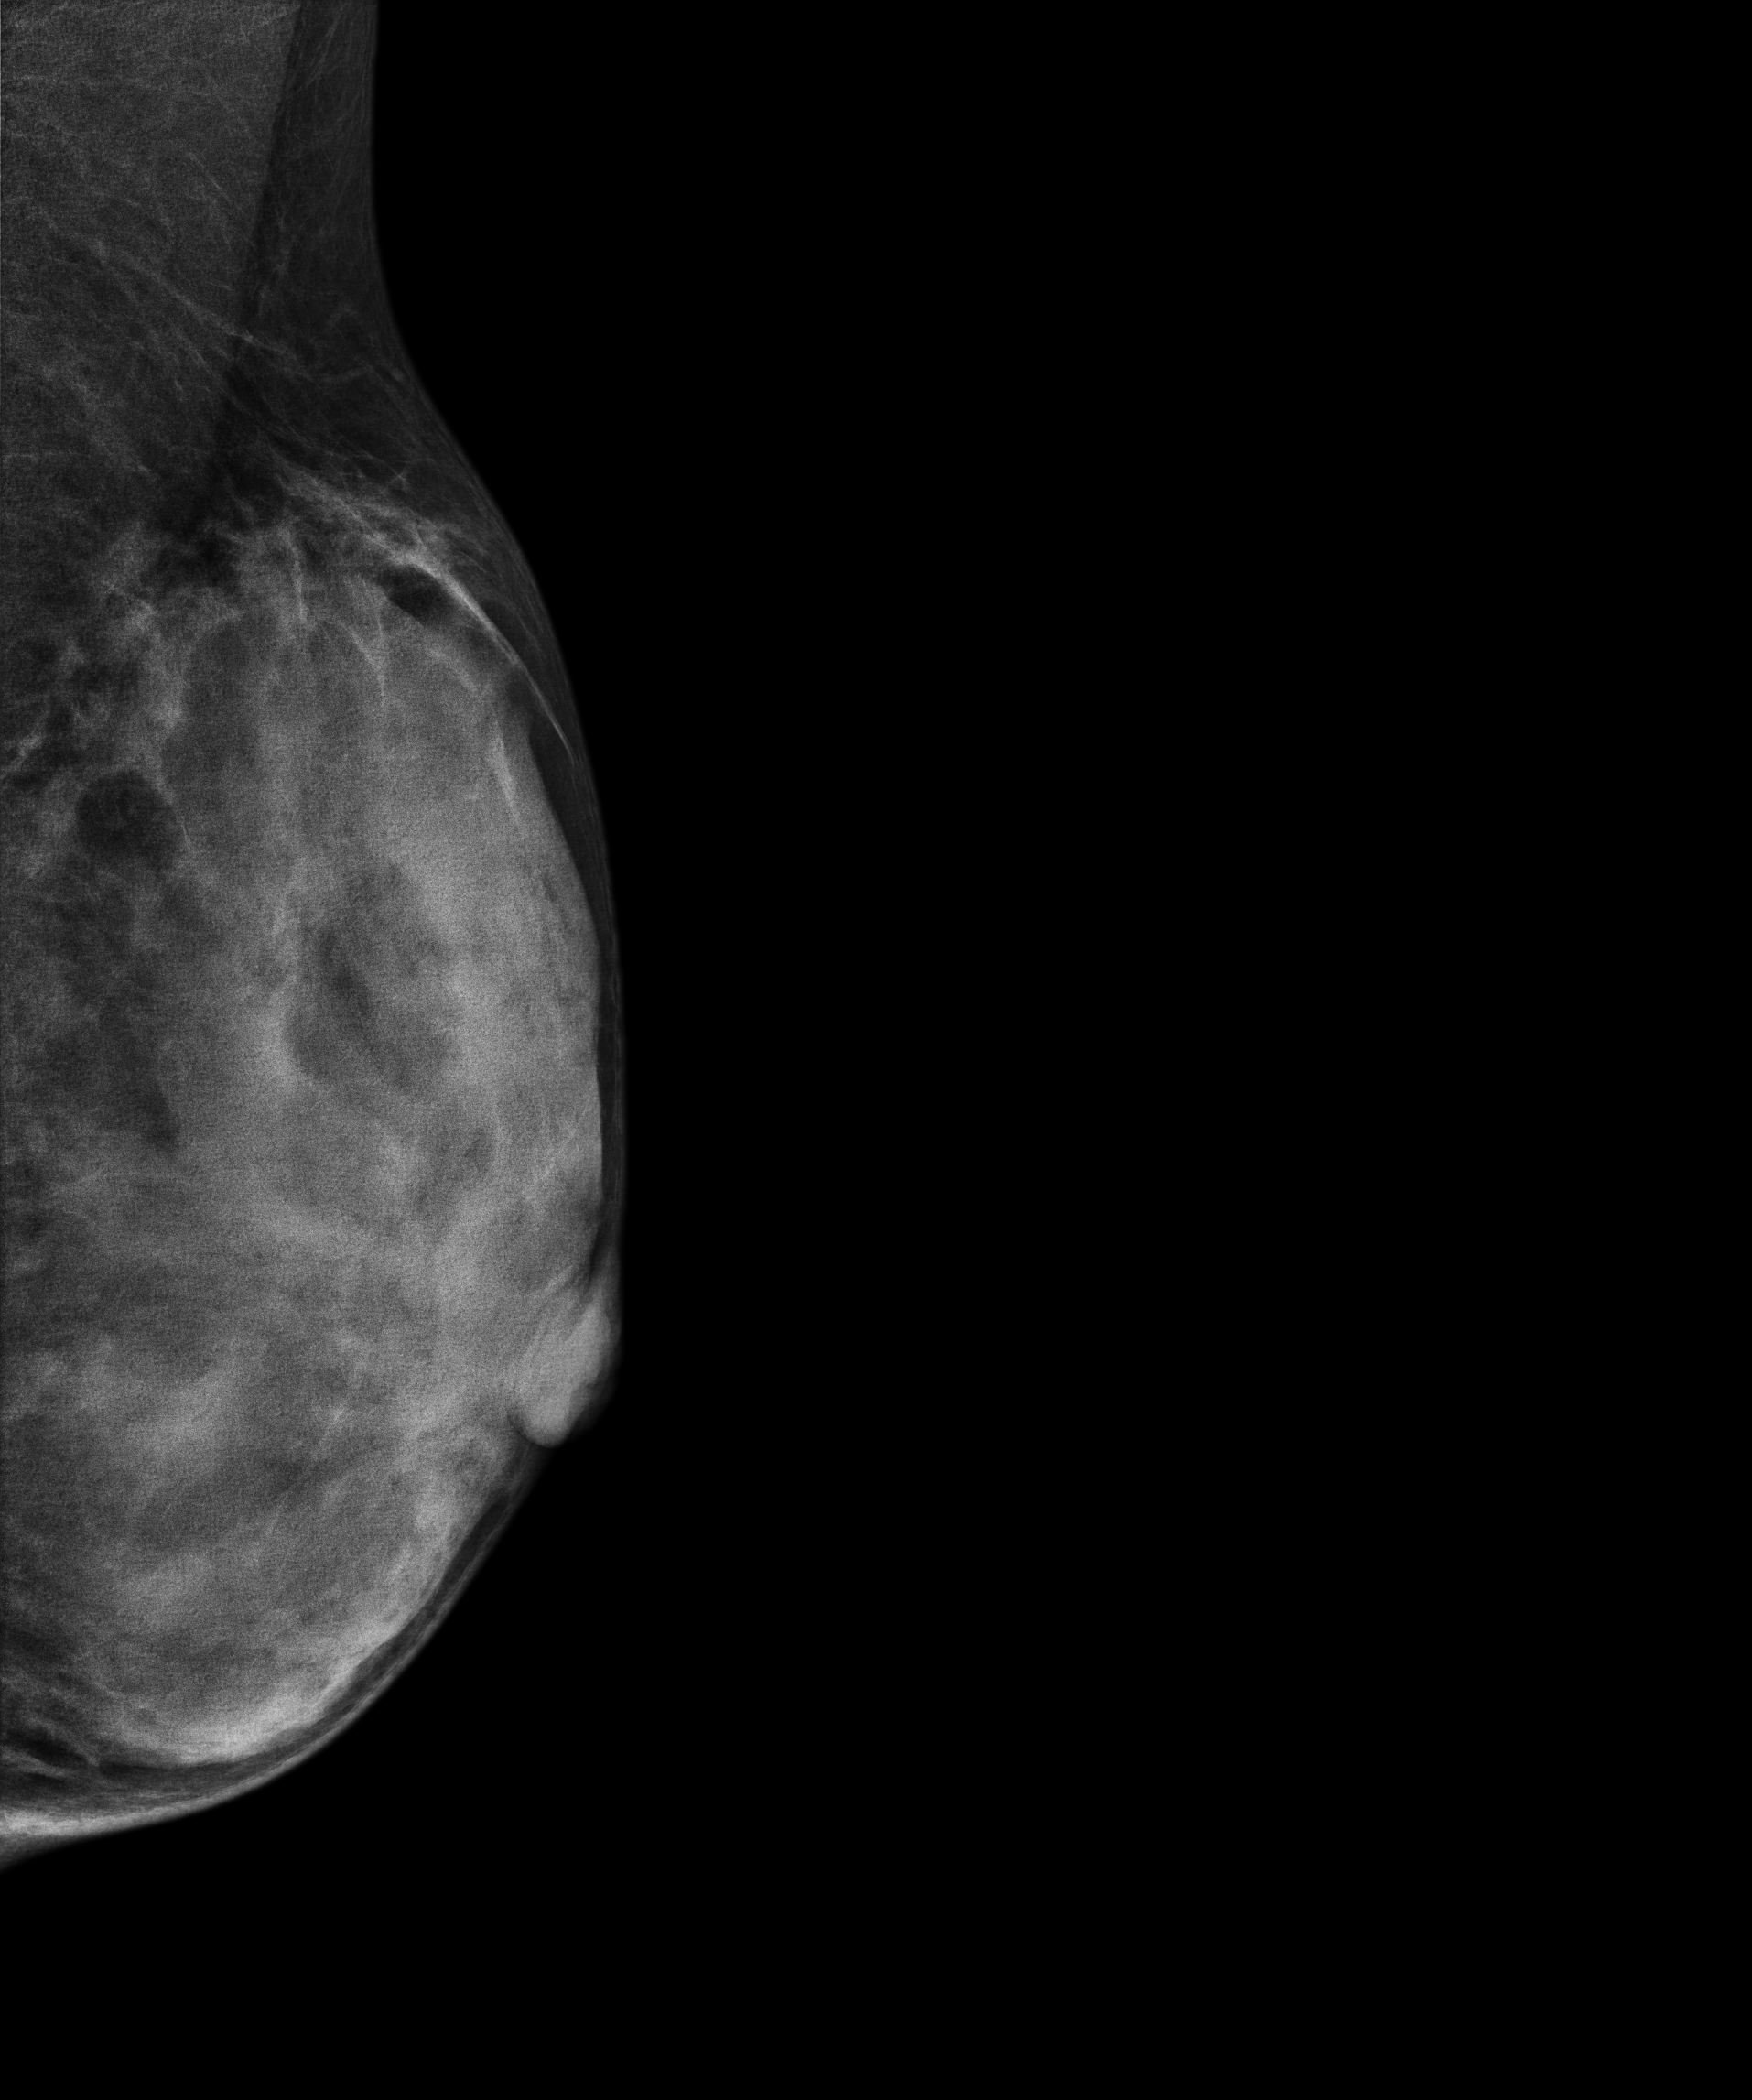
Mammogram, left breast, medio-lateral oblique view. 32 y/o patient.
Contralateral breast — no documented abnormality on this side.